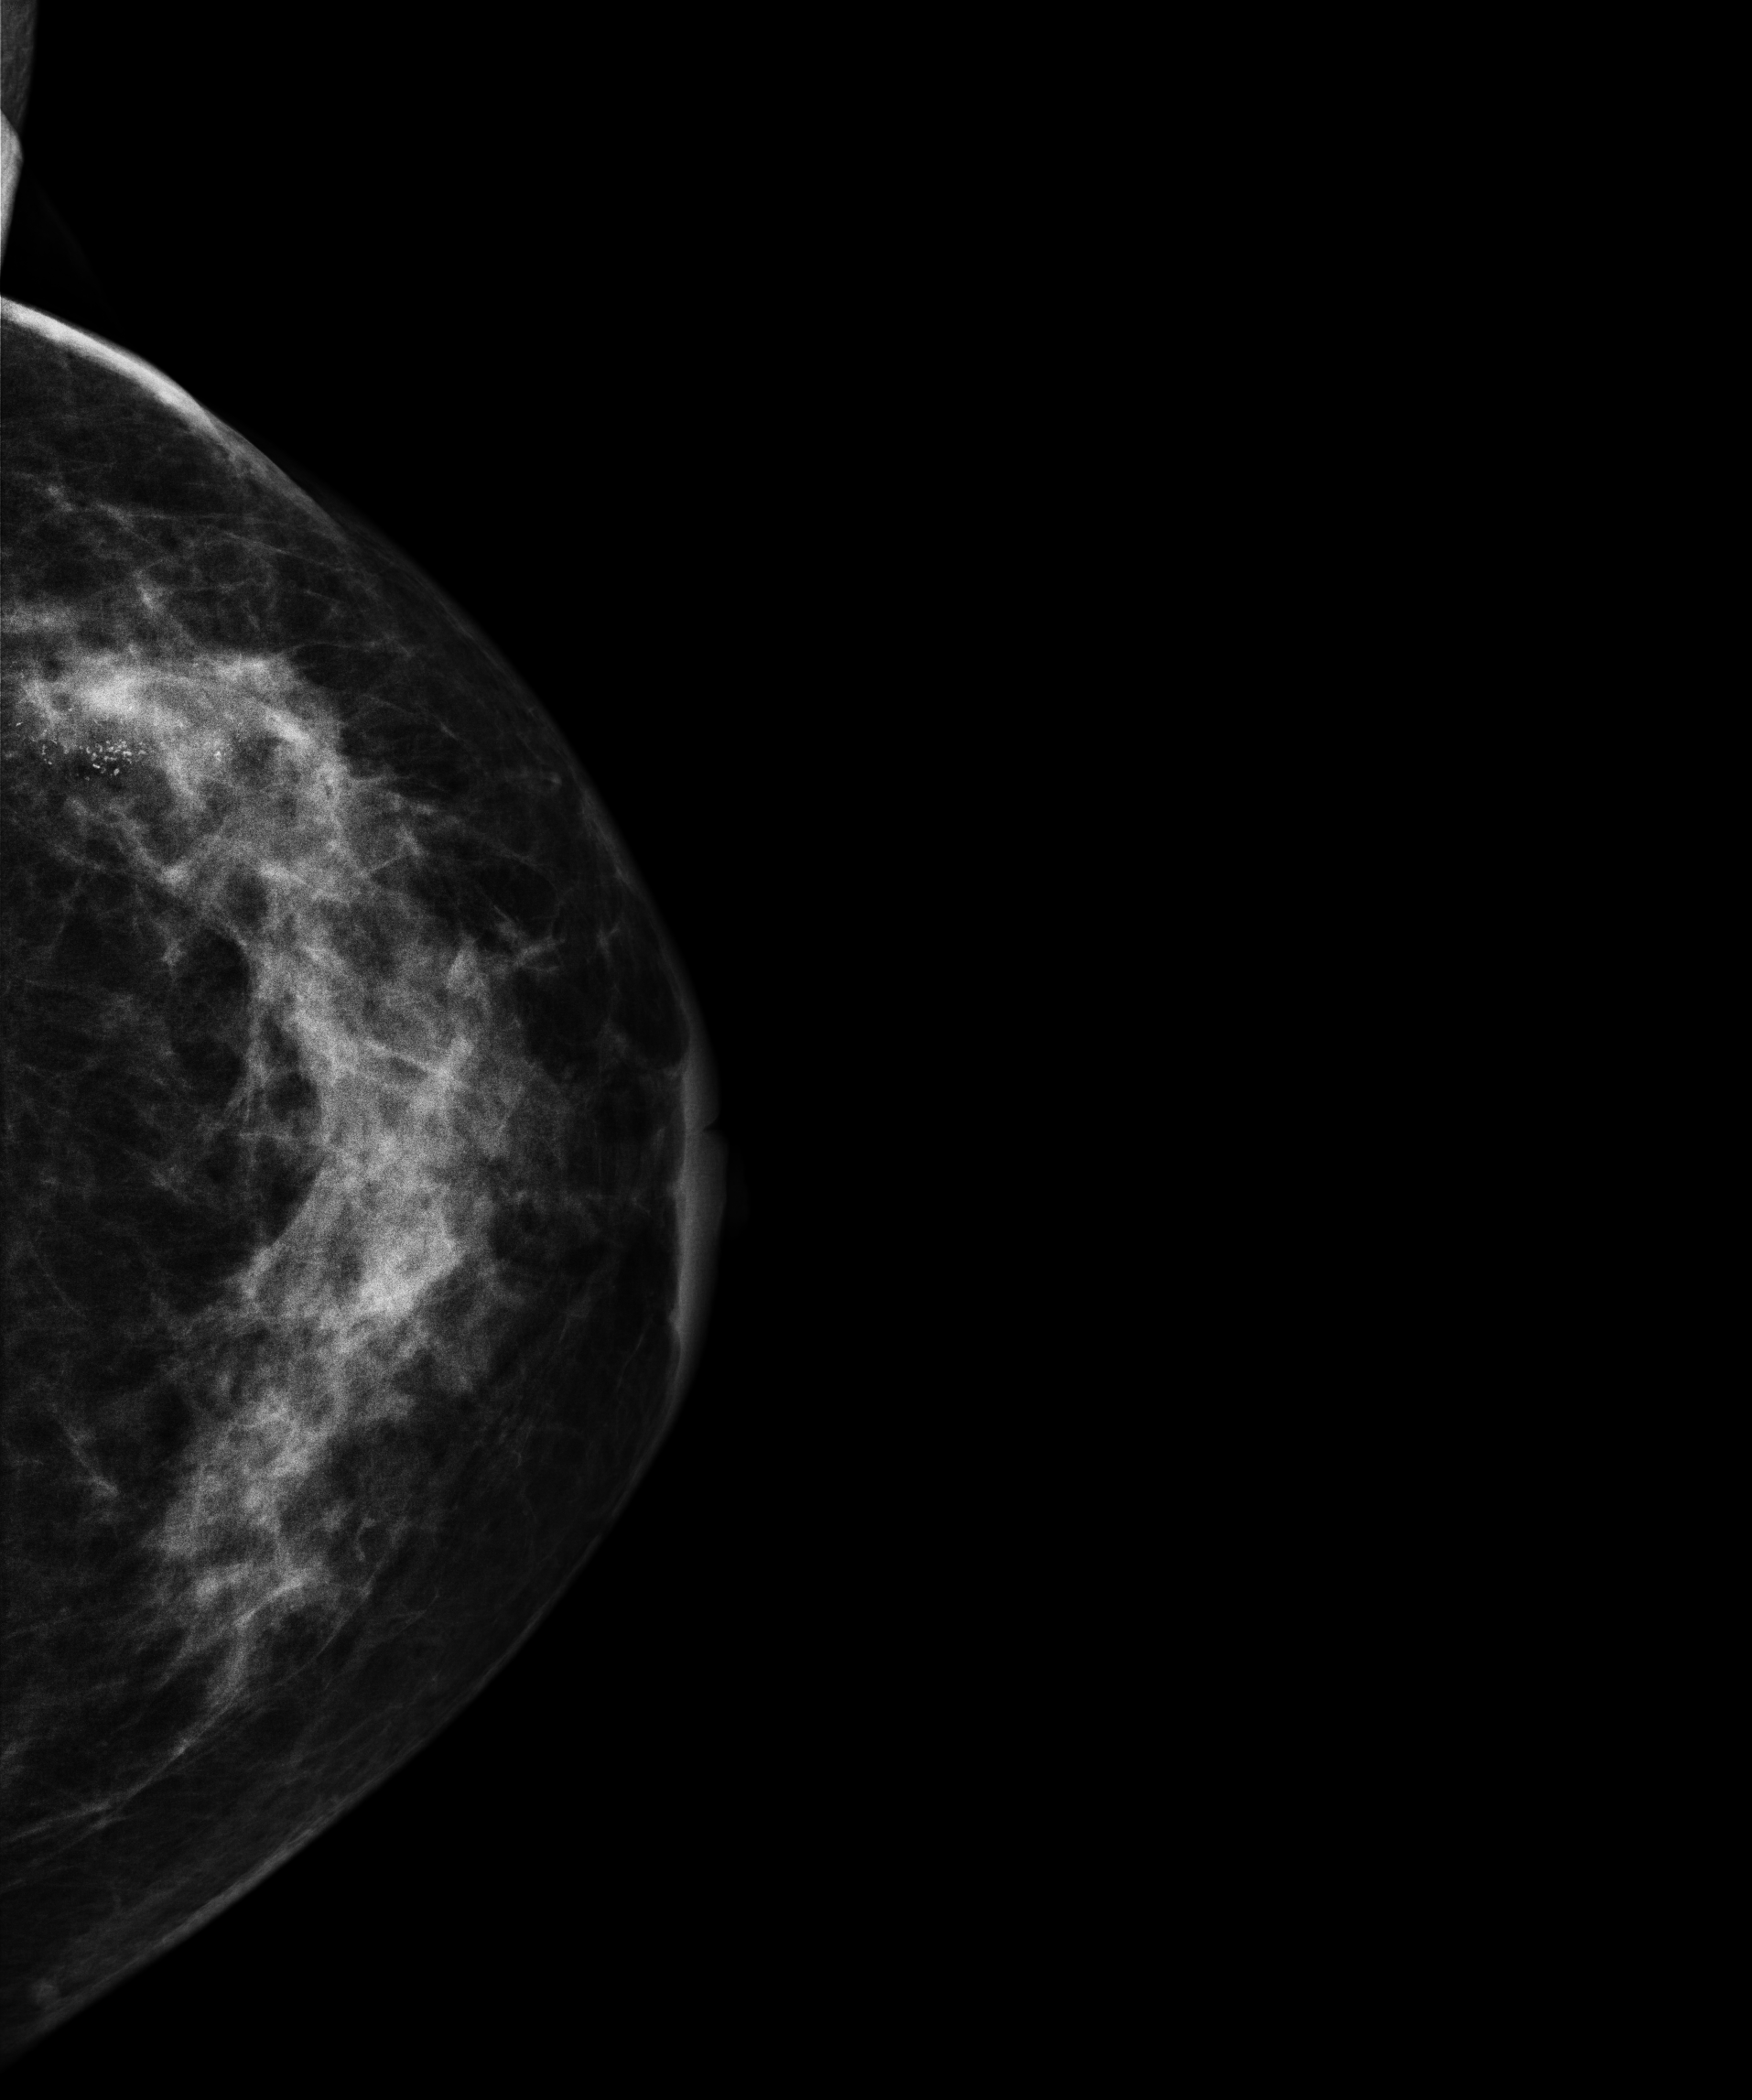
Mammogram — left cranio-caudal. Patient age 58.
This breast has a mass and calcifications, biopsy-confirmed malignant. Molecular subtype: luminal B.